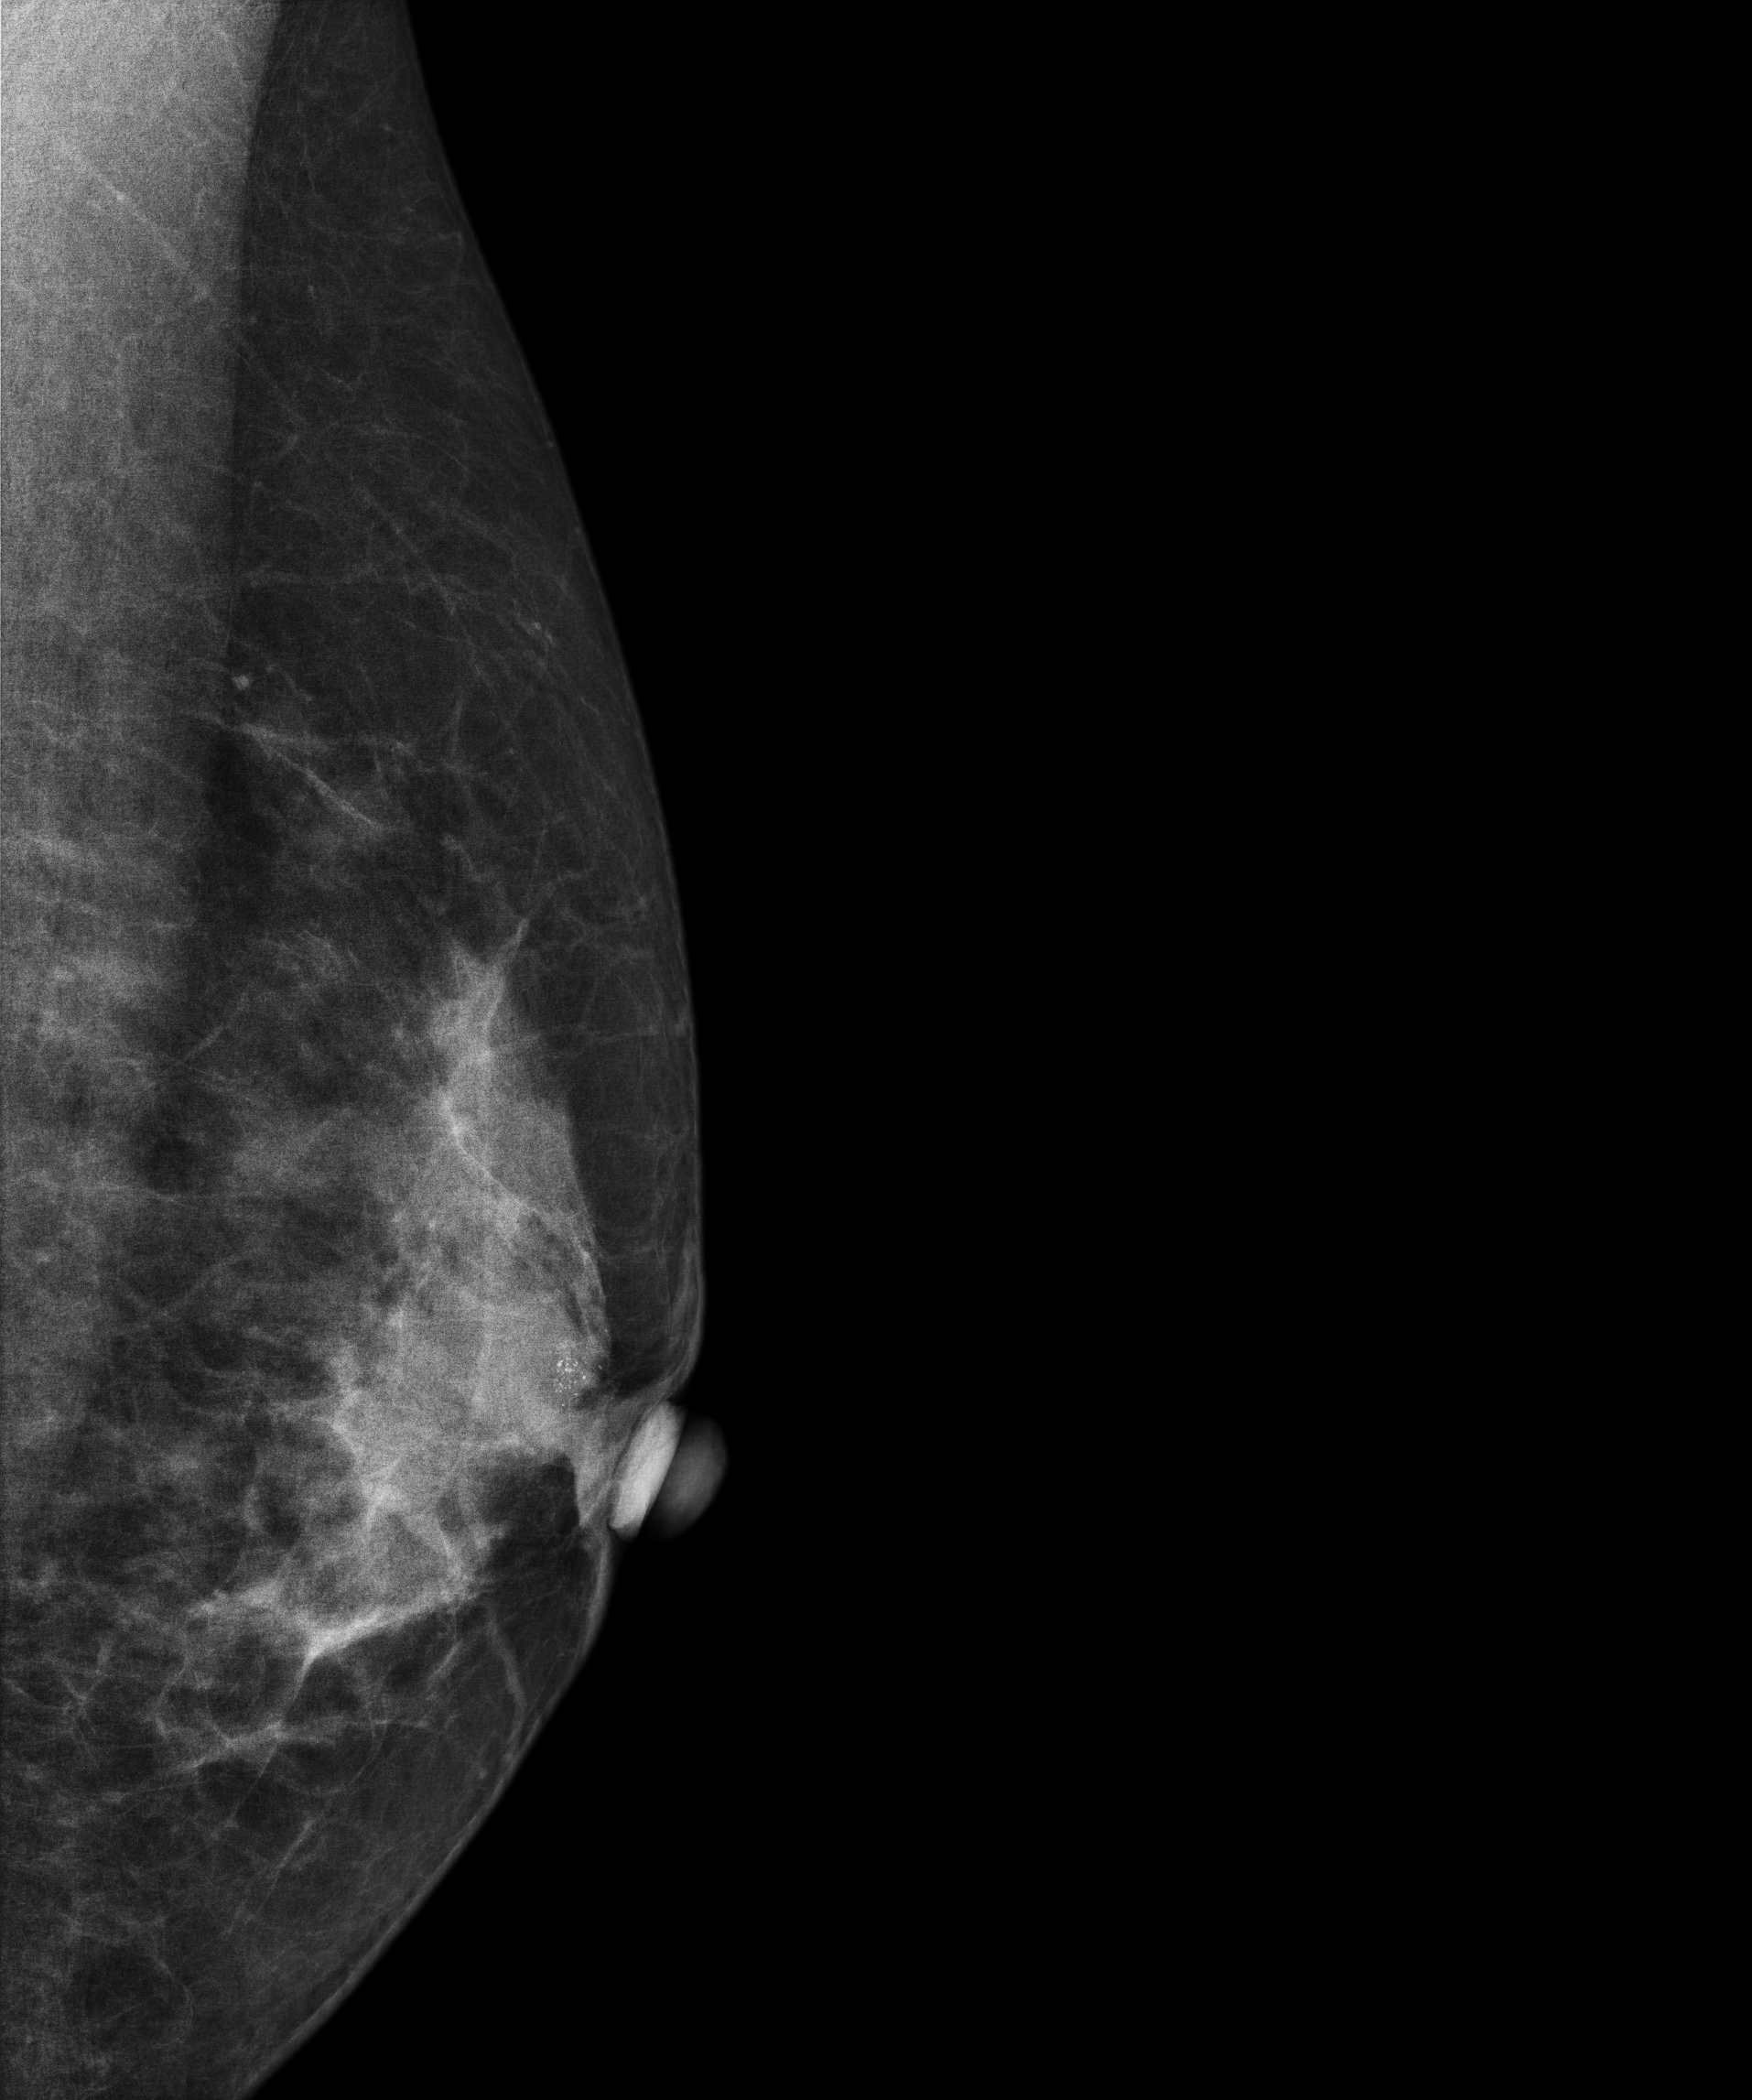
Mammogram — left medio-lateral oblique. Patient age 47.
This breast has calcifications, biopsy-proven malignant. Molecular subtype: luminal B.